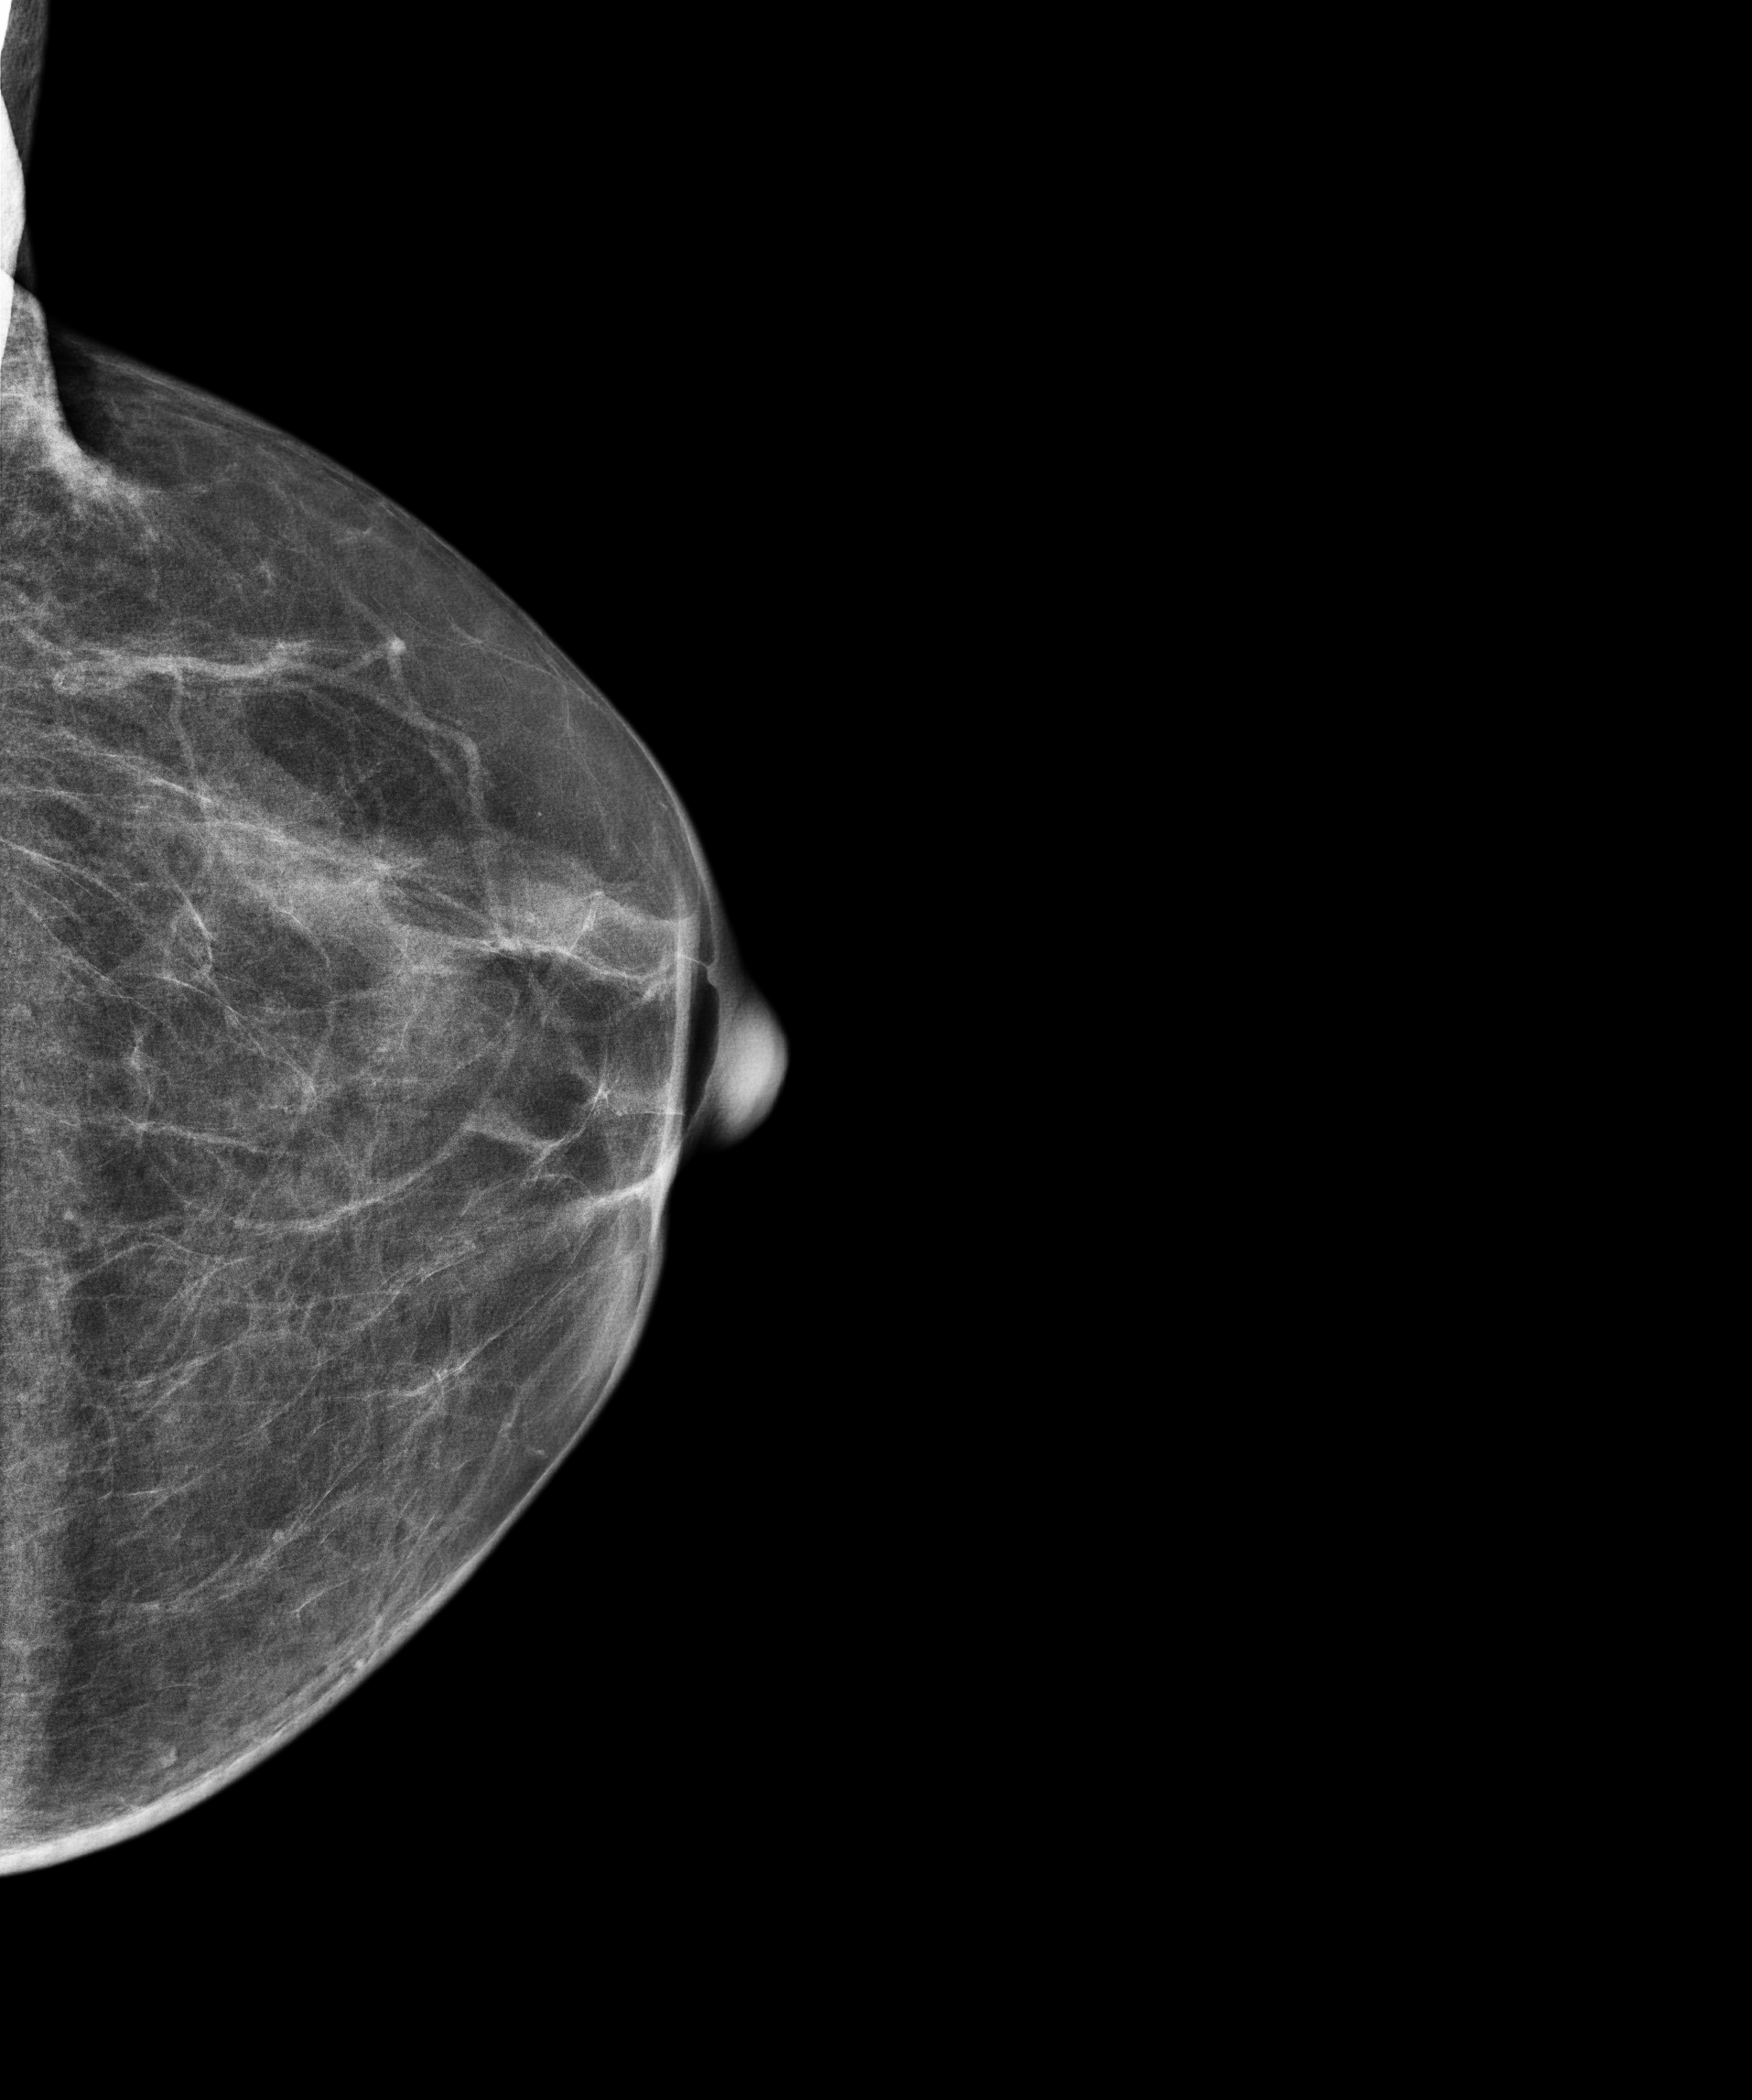
Digital mammography. Left breast, CC projection. 83 y/o patient.
This breast has a mass, biopsy-confirmed malignant. Molecular subtype: luminal B.